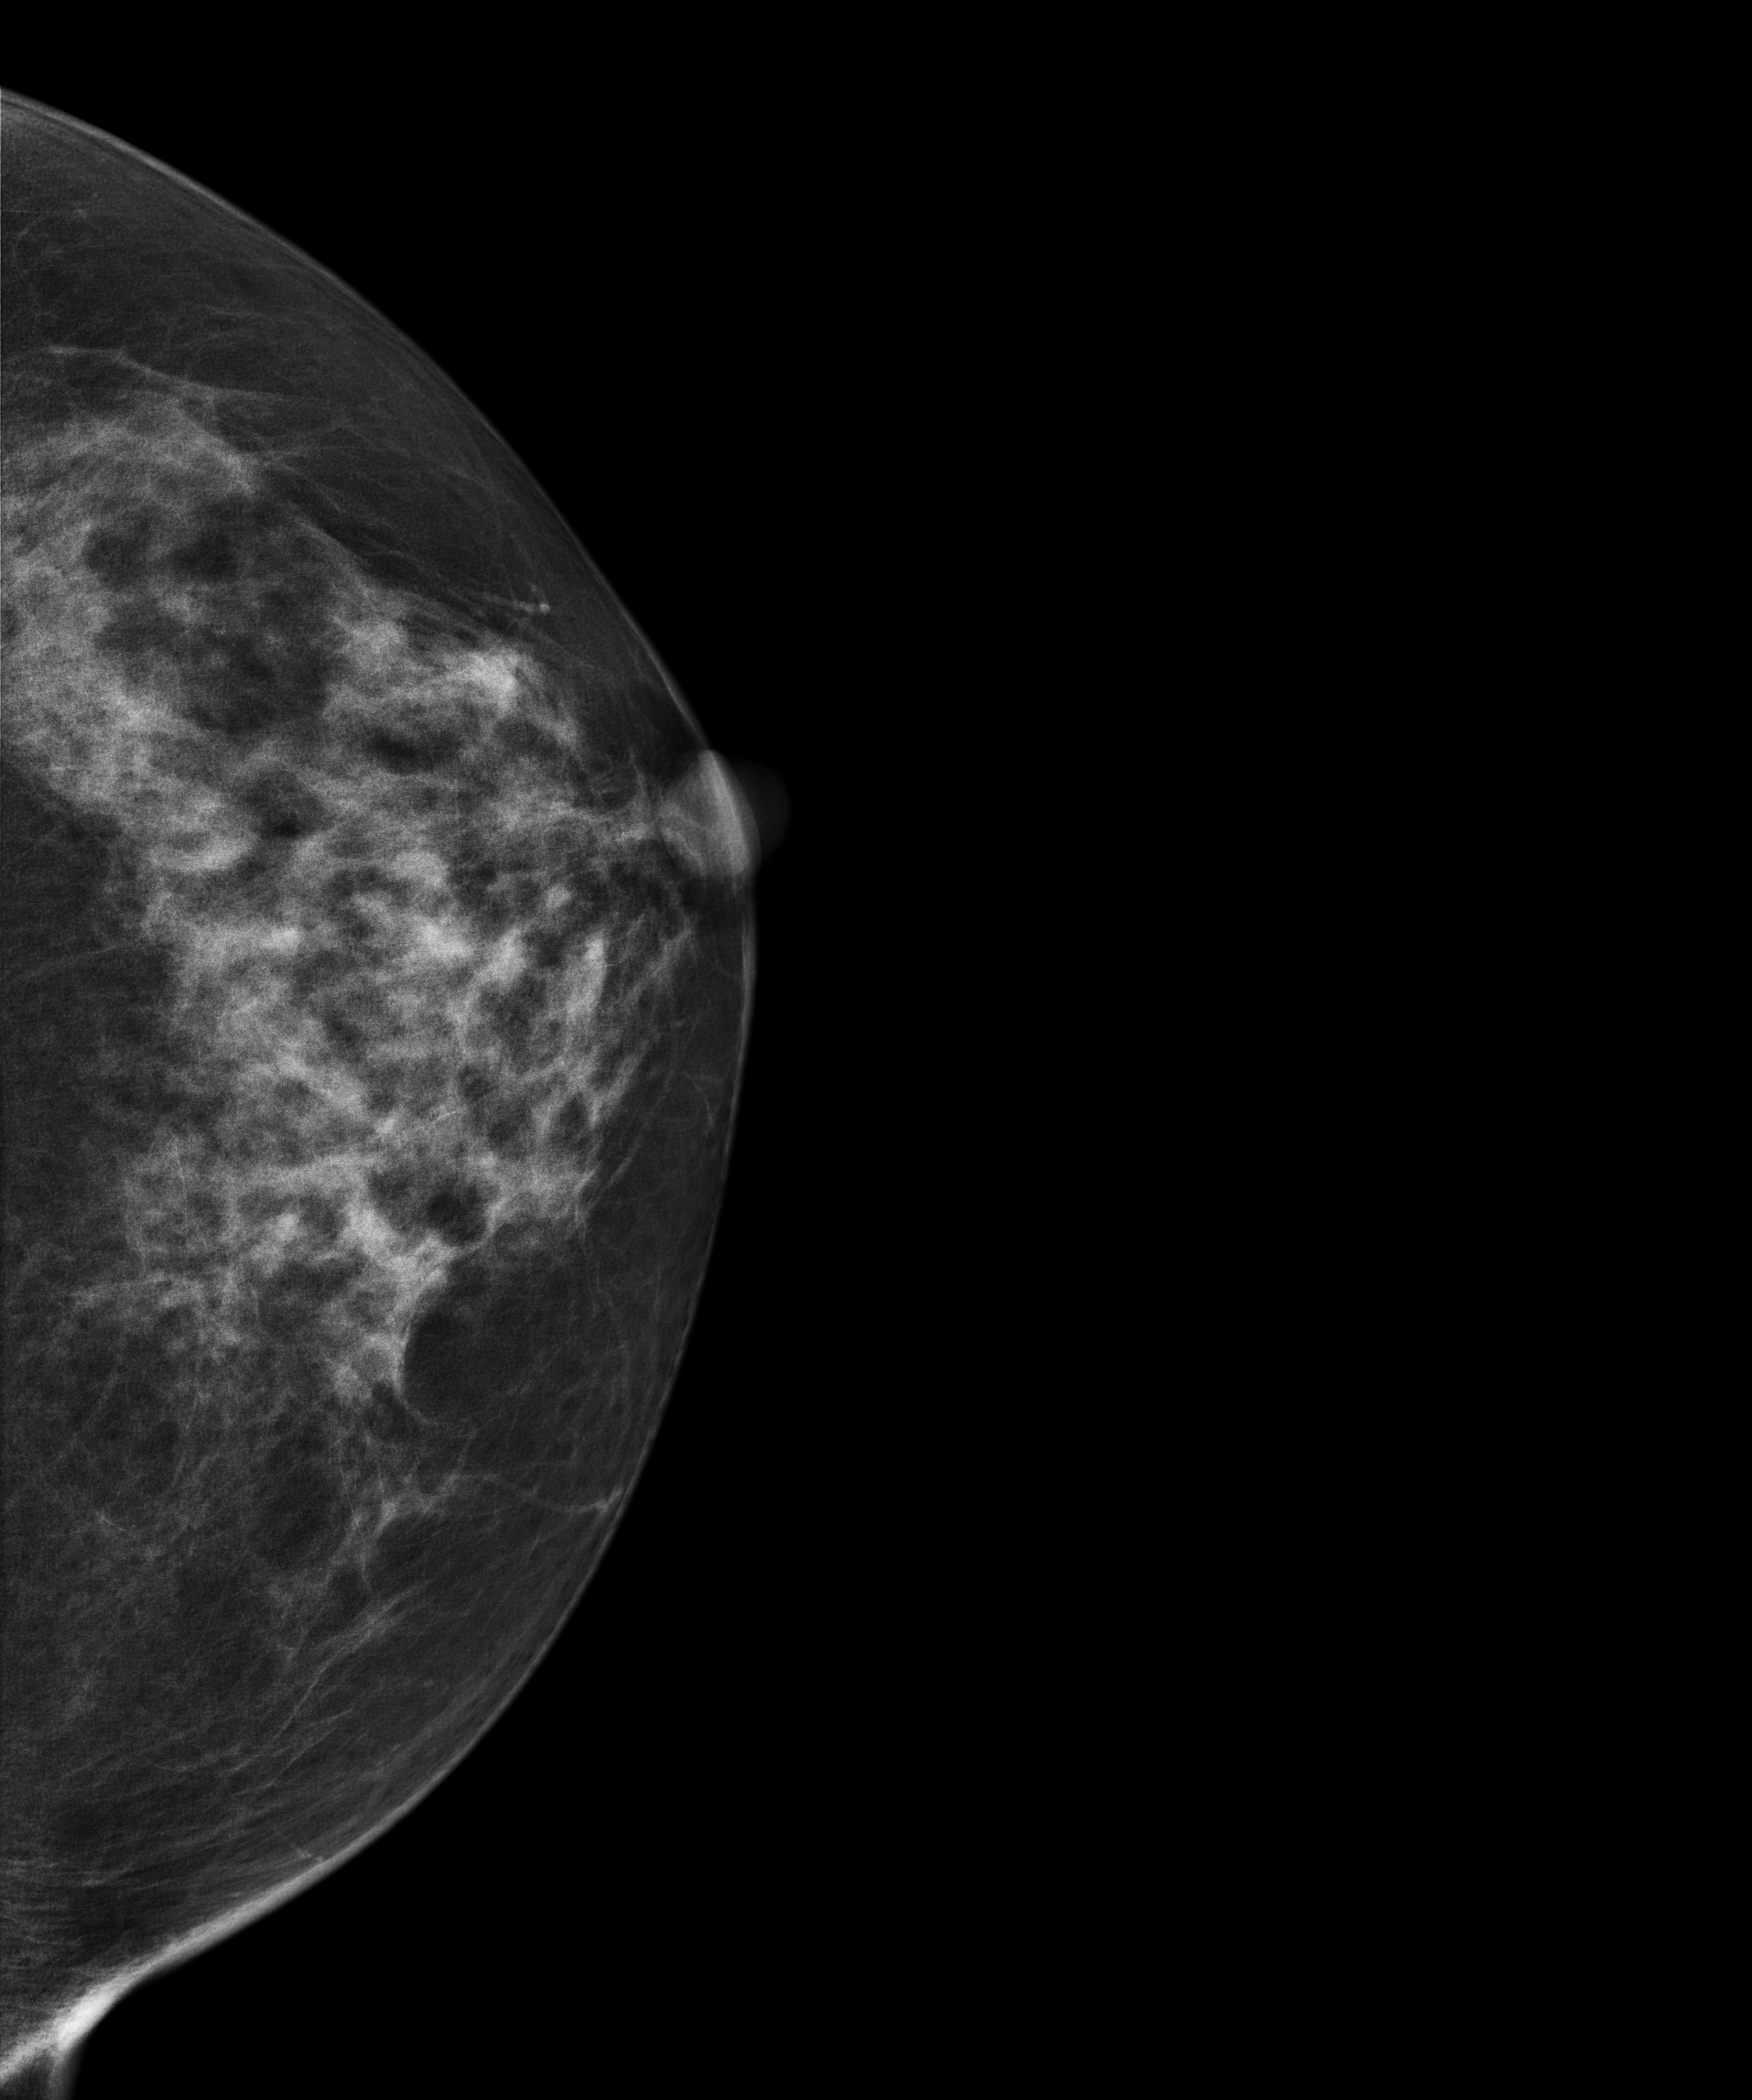
Mammogram — left CC. 59-year-old patient.
Contralateral breast — no documented abnormality on this side.